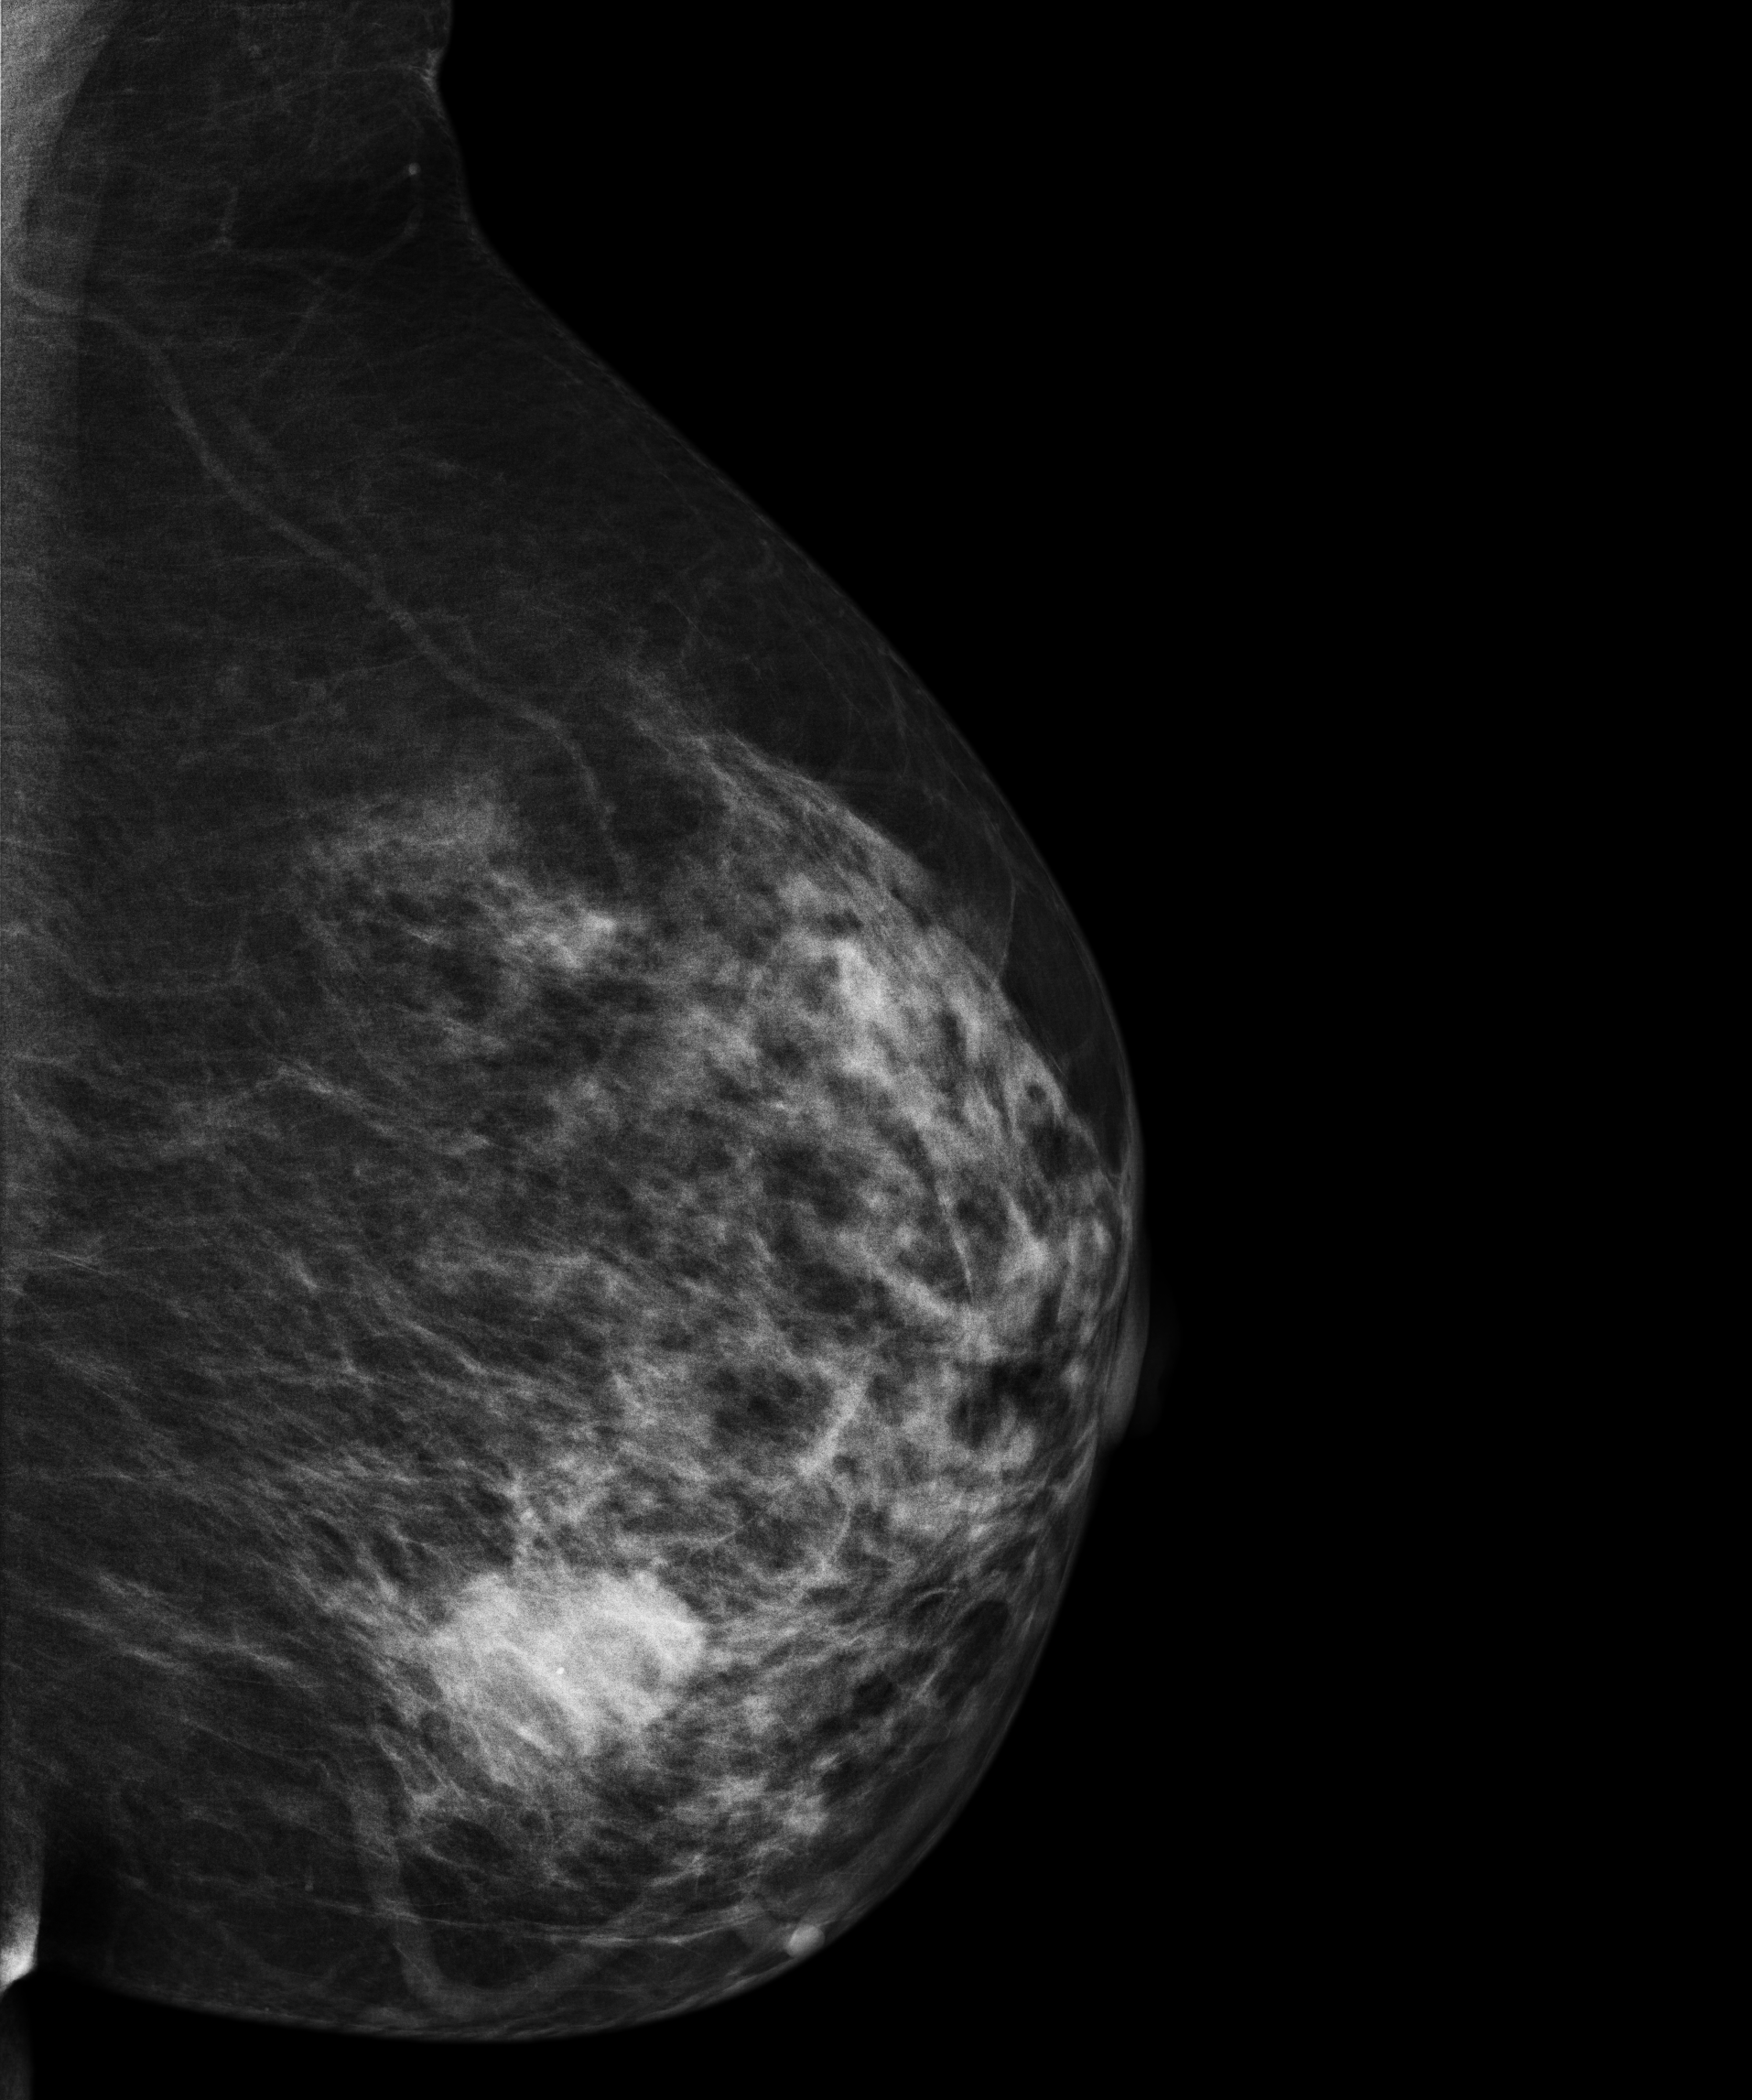
Mammogram, left breast, MLO view. 57-year-old patient.
This breast has a mass and calcifications, biopsy-confirmed malignant. Molecular subtype: HER2-enriched.